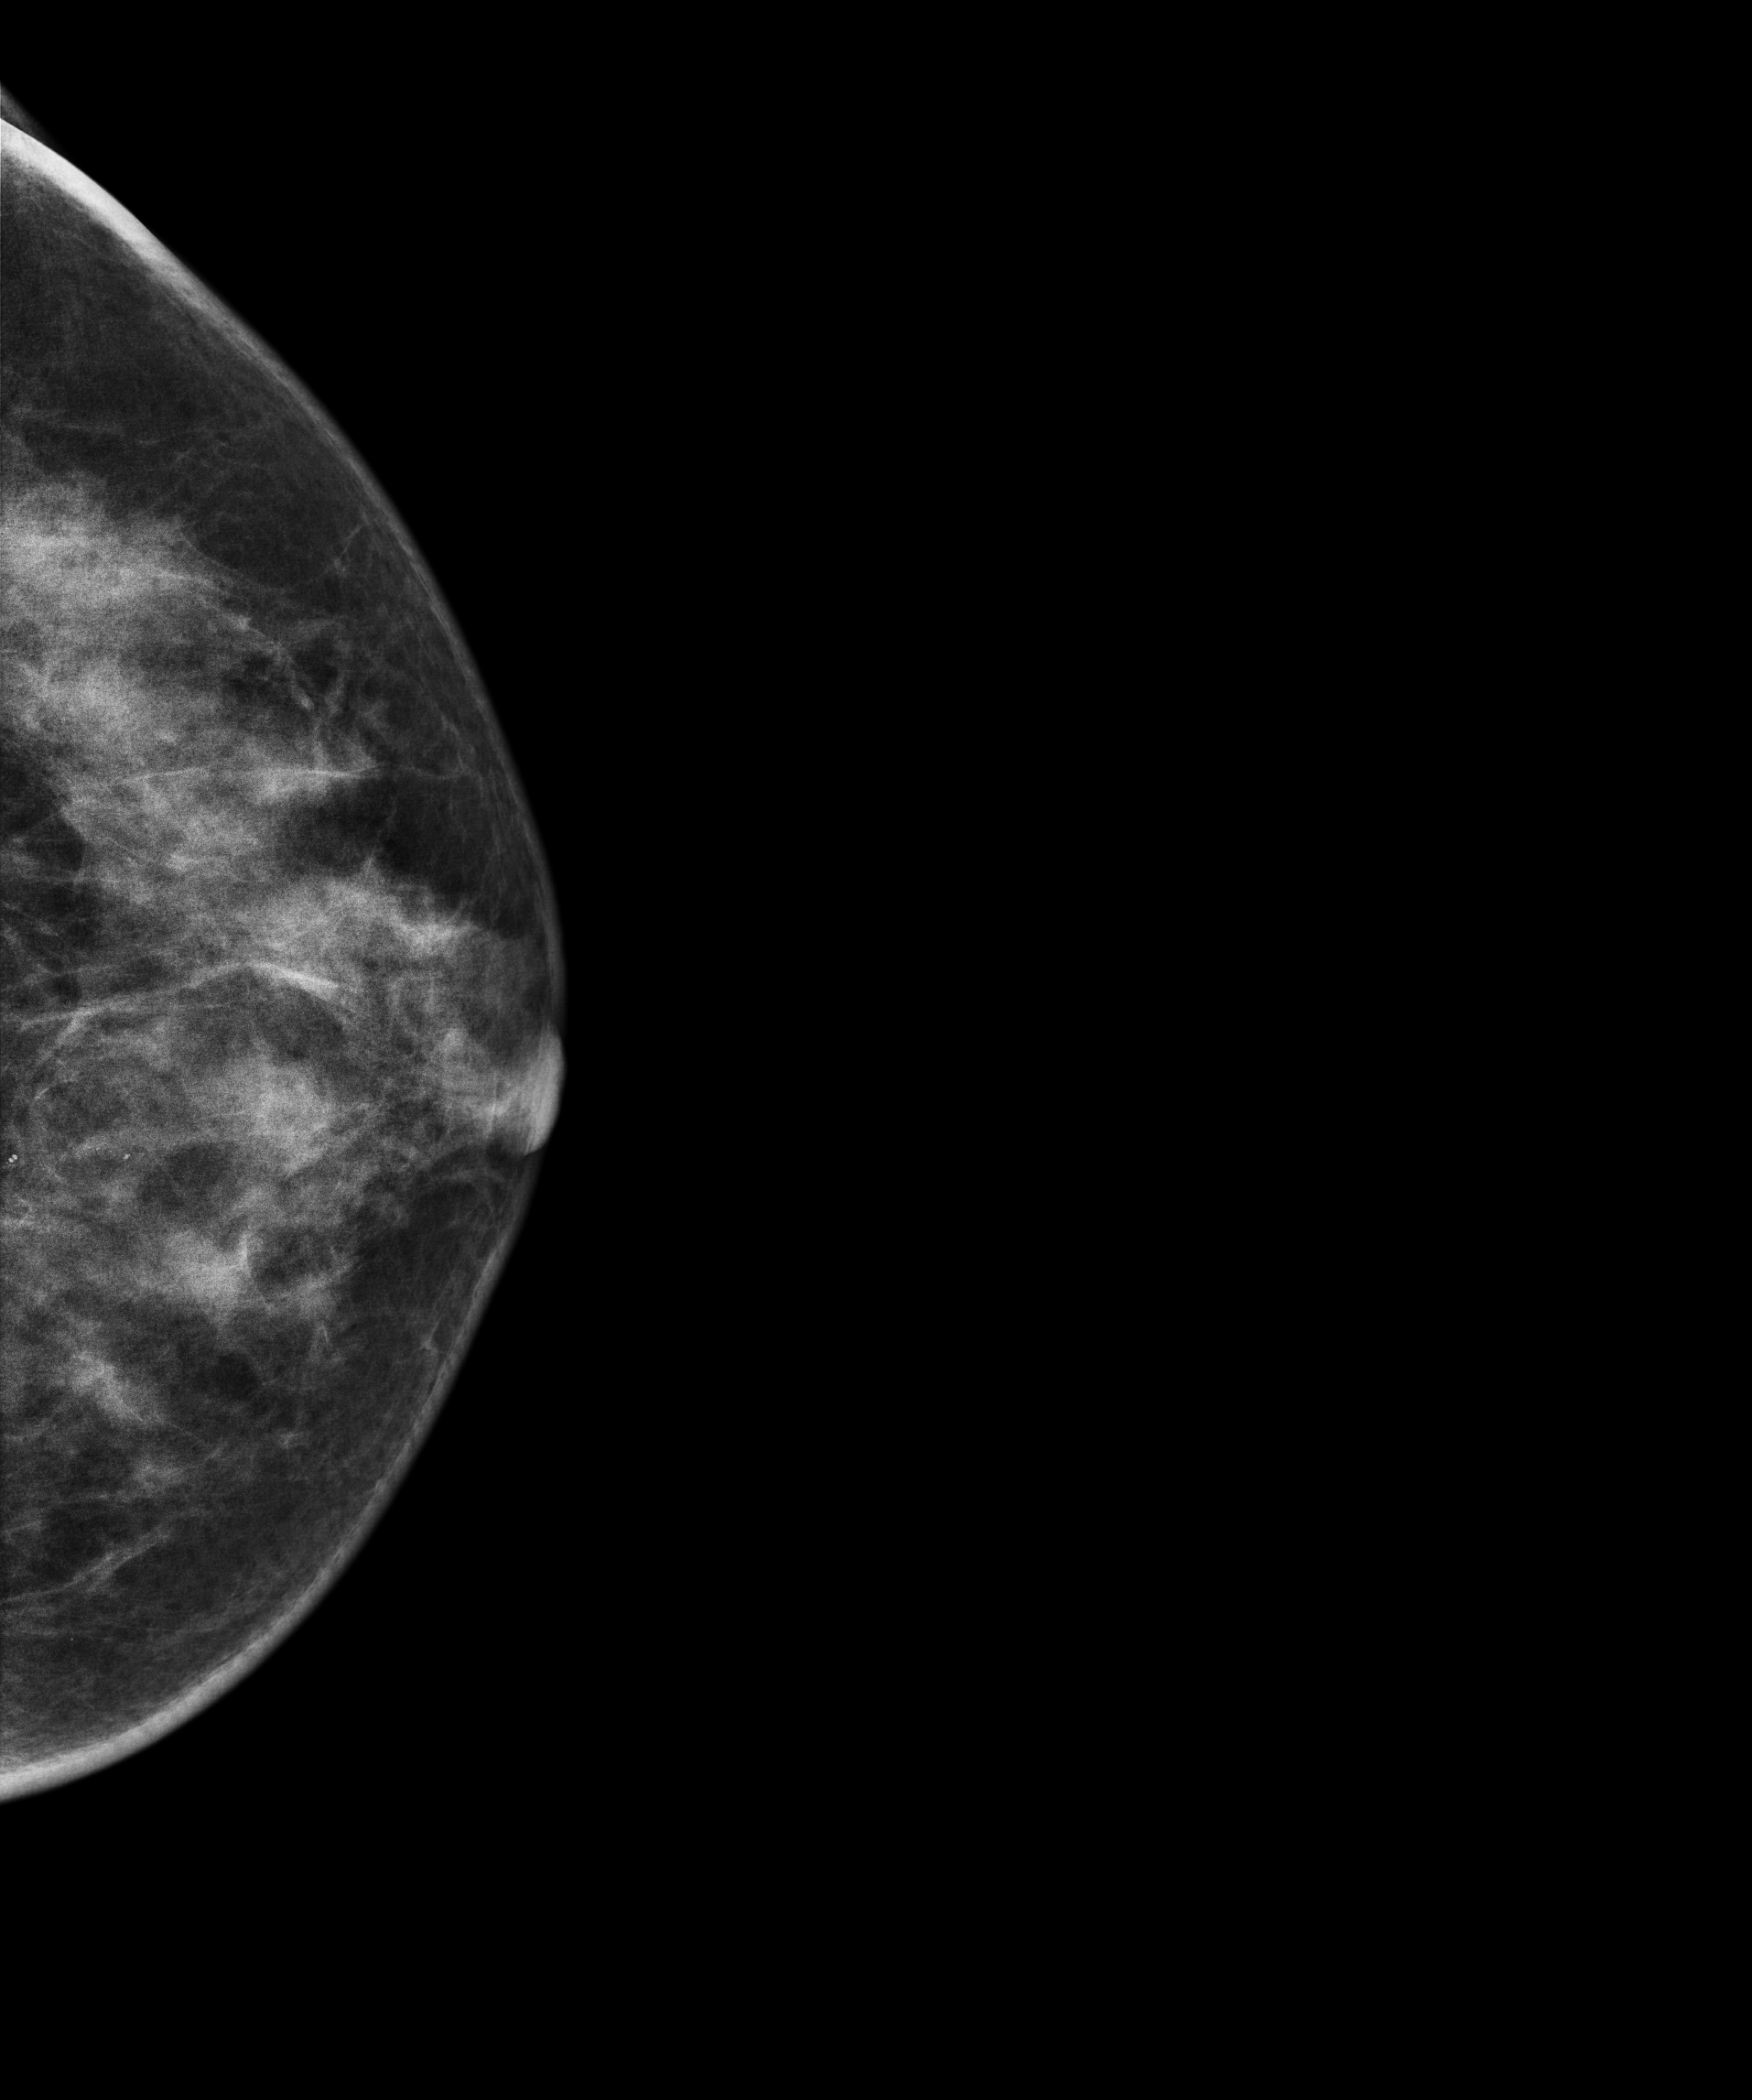
CC mammogram of the left breast. 52 y/o patient.
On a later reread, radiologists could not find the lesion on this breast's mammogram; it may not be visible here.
This breast has a mass and calcifications, biopsy-proven malignant. Molecular subtype: triple-negative.